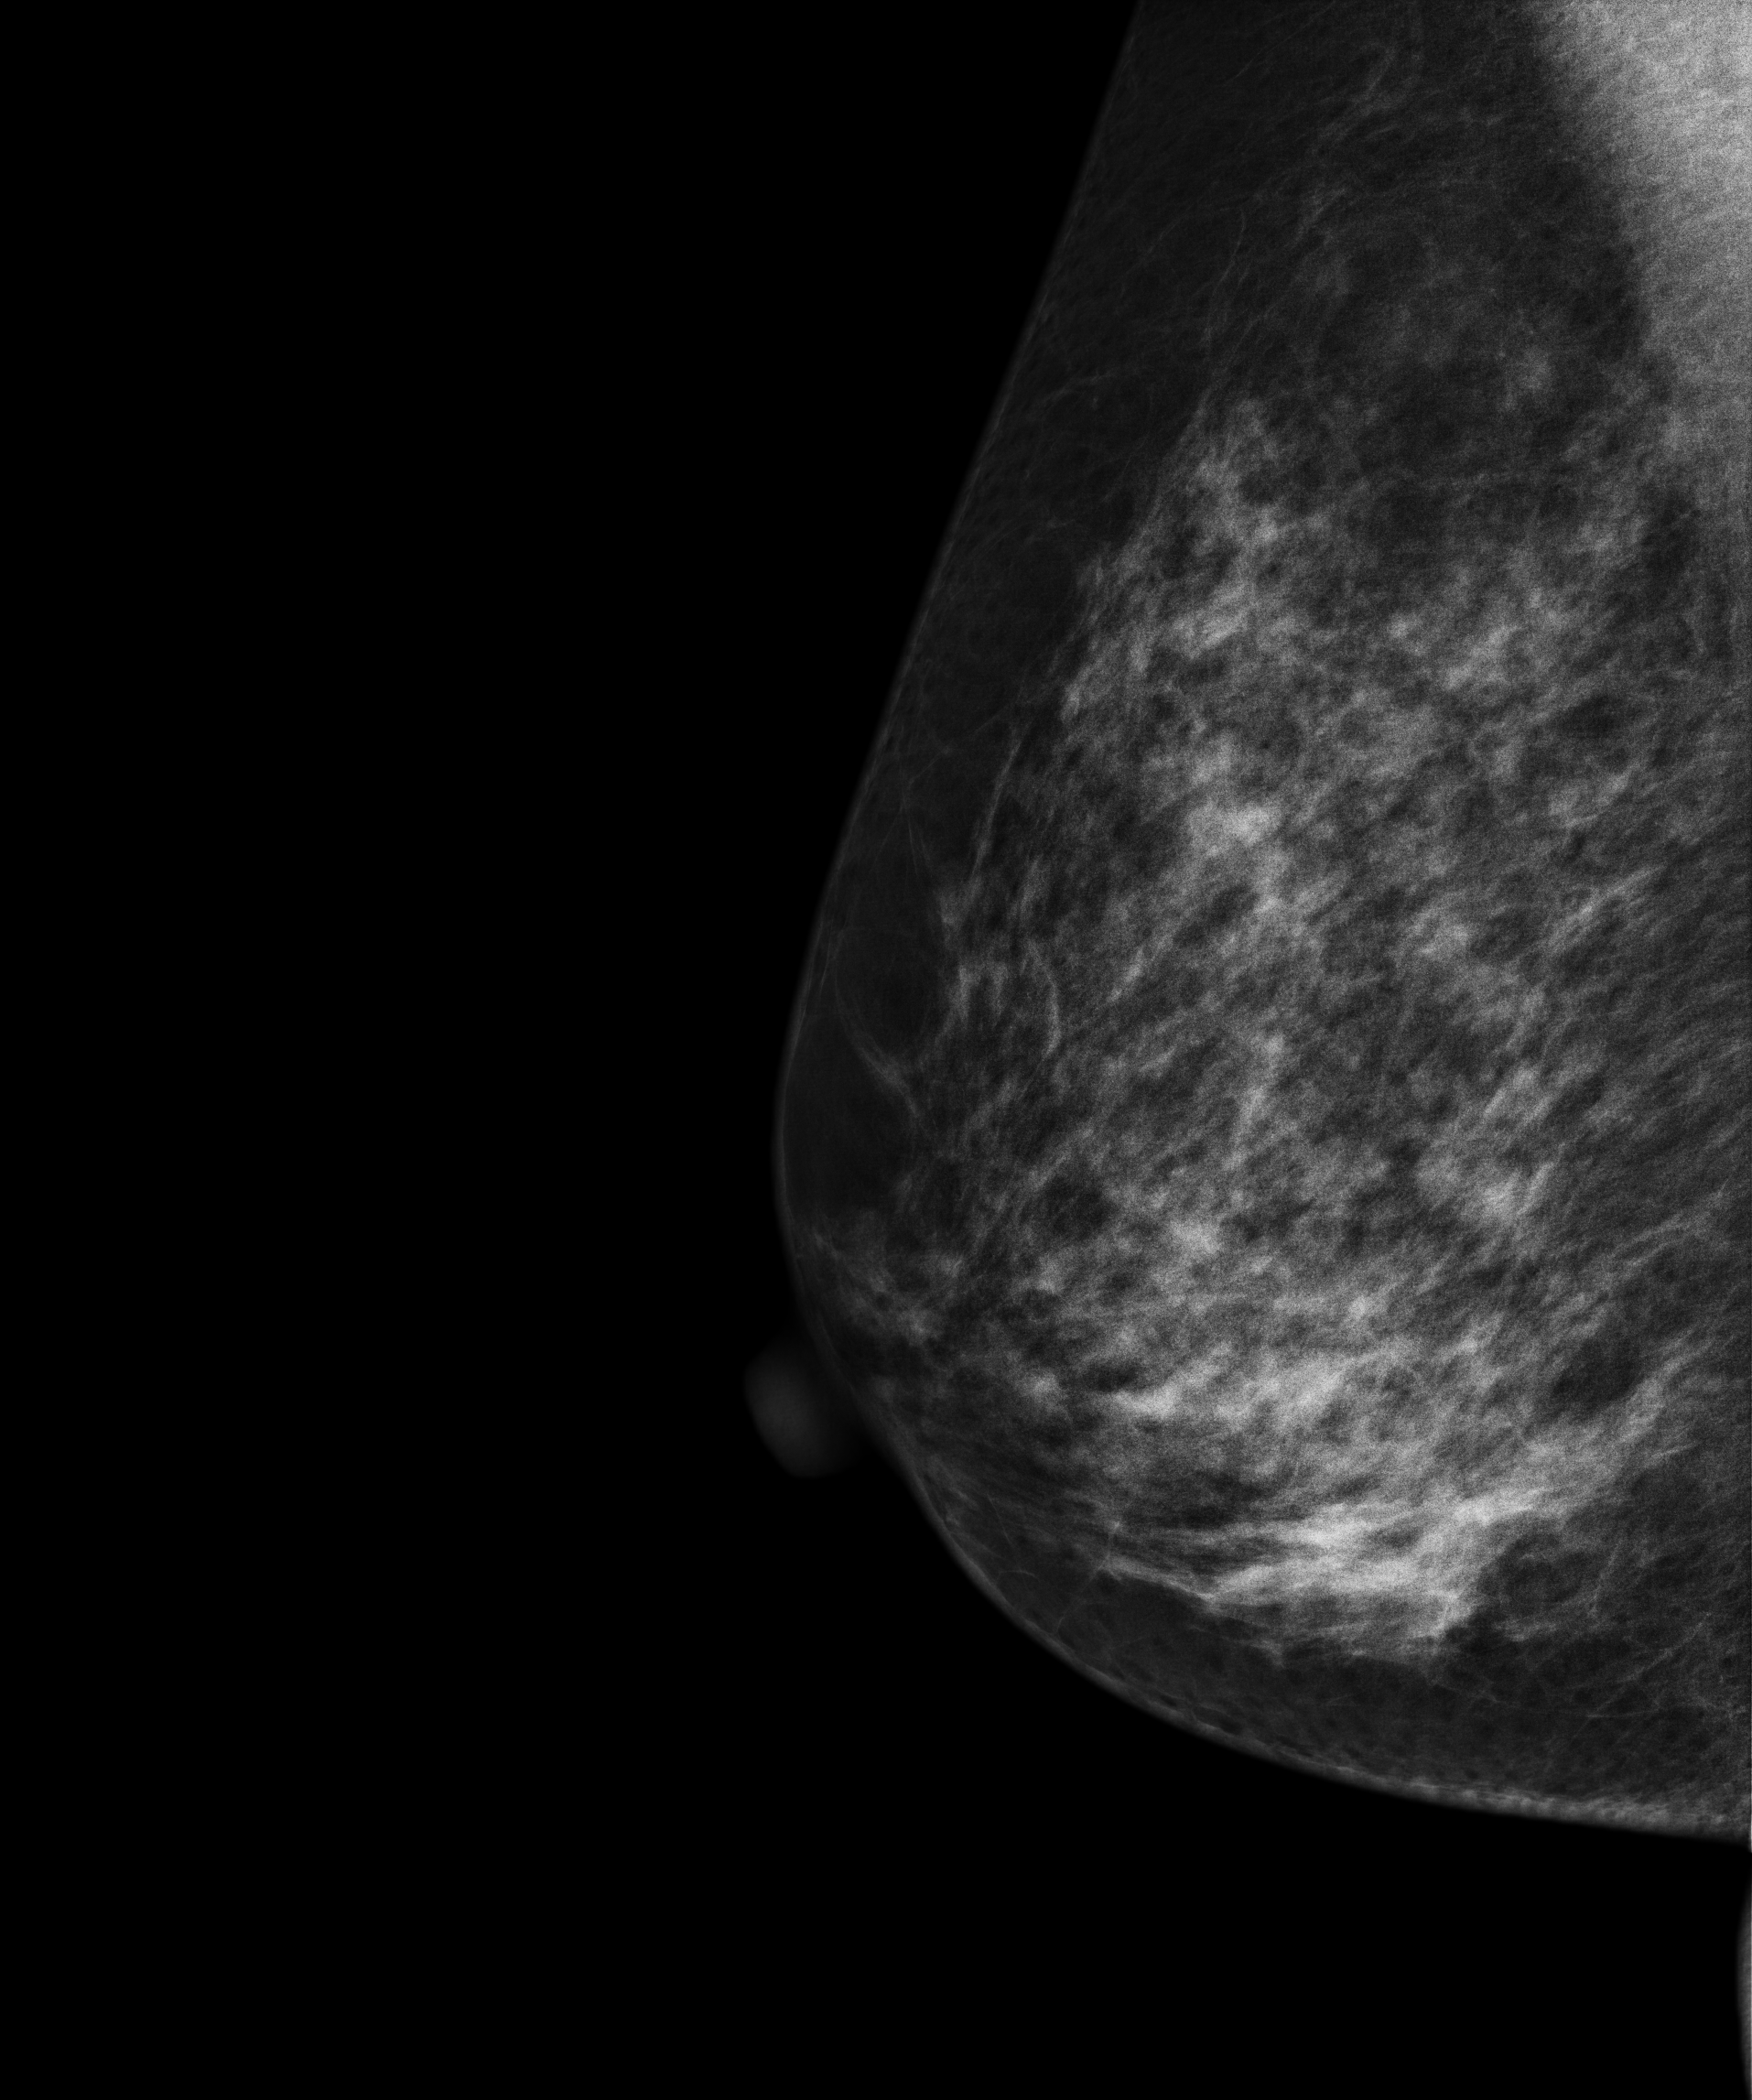
Mammogram — right medio-lateral oblique. Patient age 52.
Contralateral breast — no documented abnormality on this side.